Digital mammography. Left breast, medio-lateral oblique projection. 48-year-old patient.
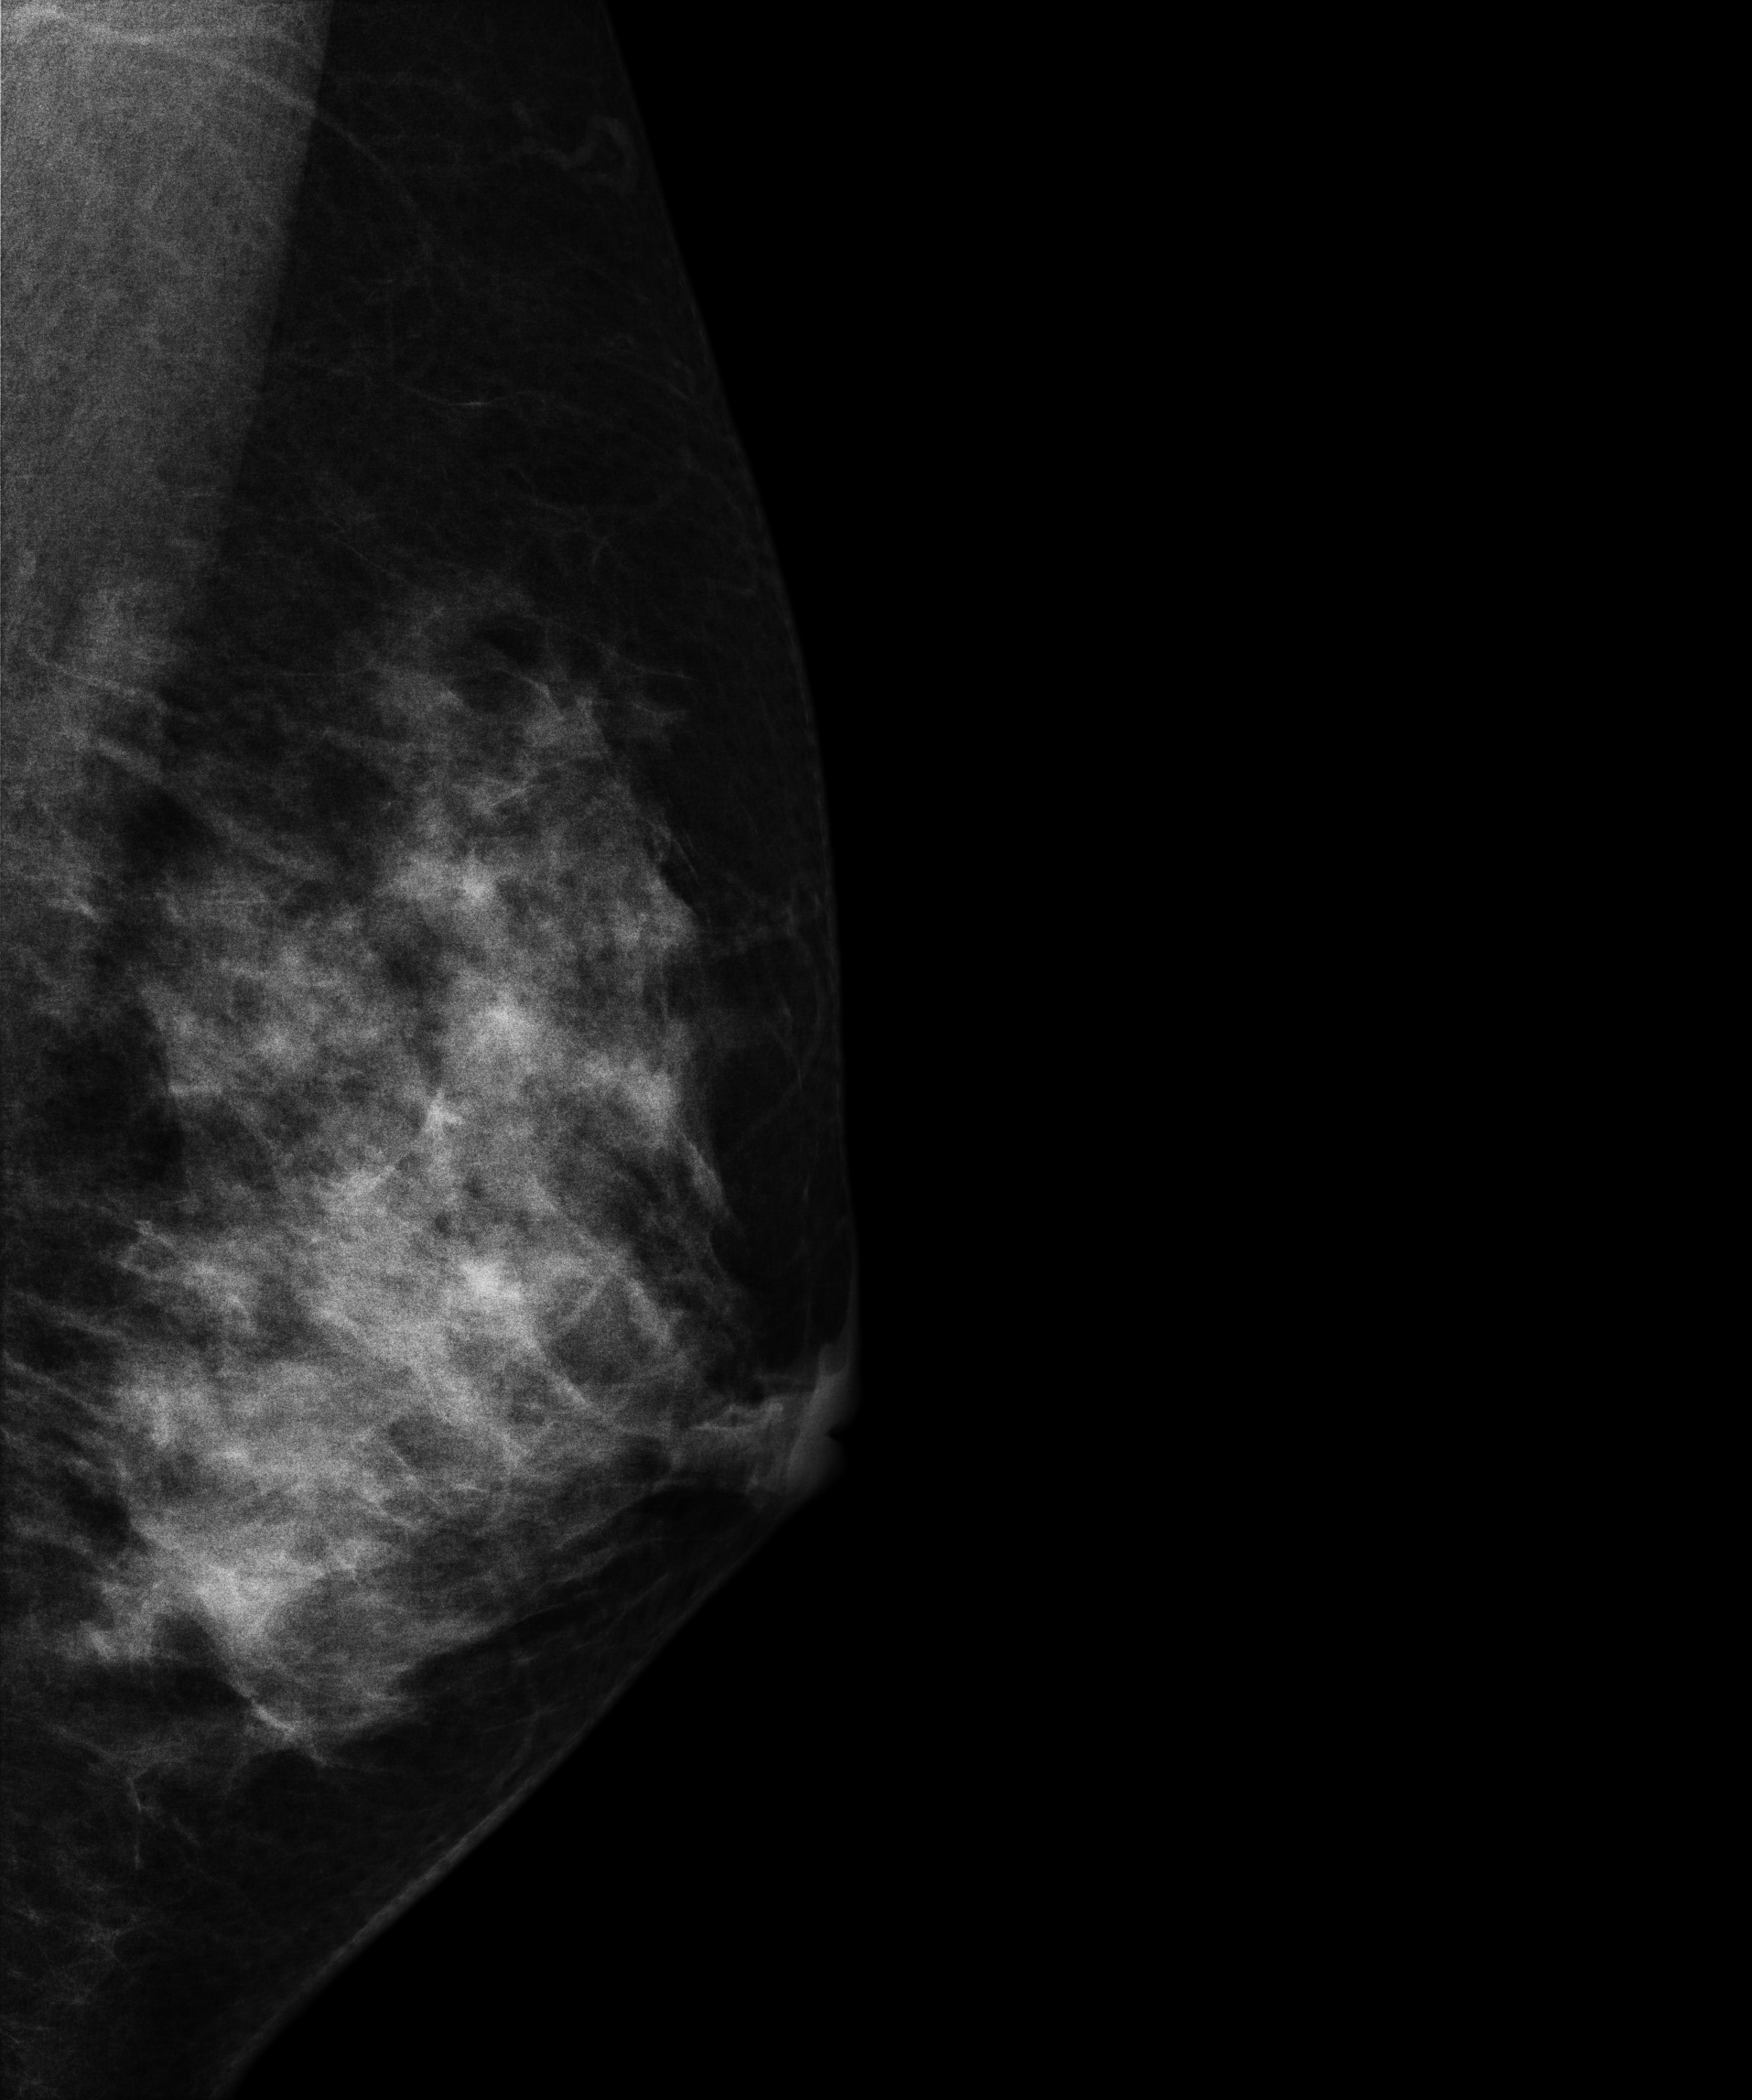
Contralateral breast — no documented abnormality on this side.